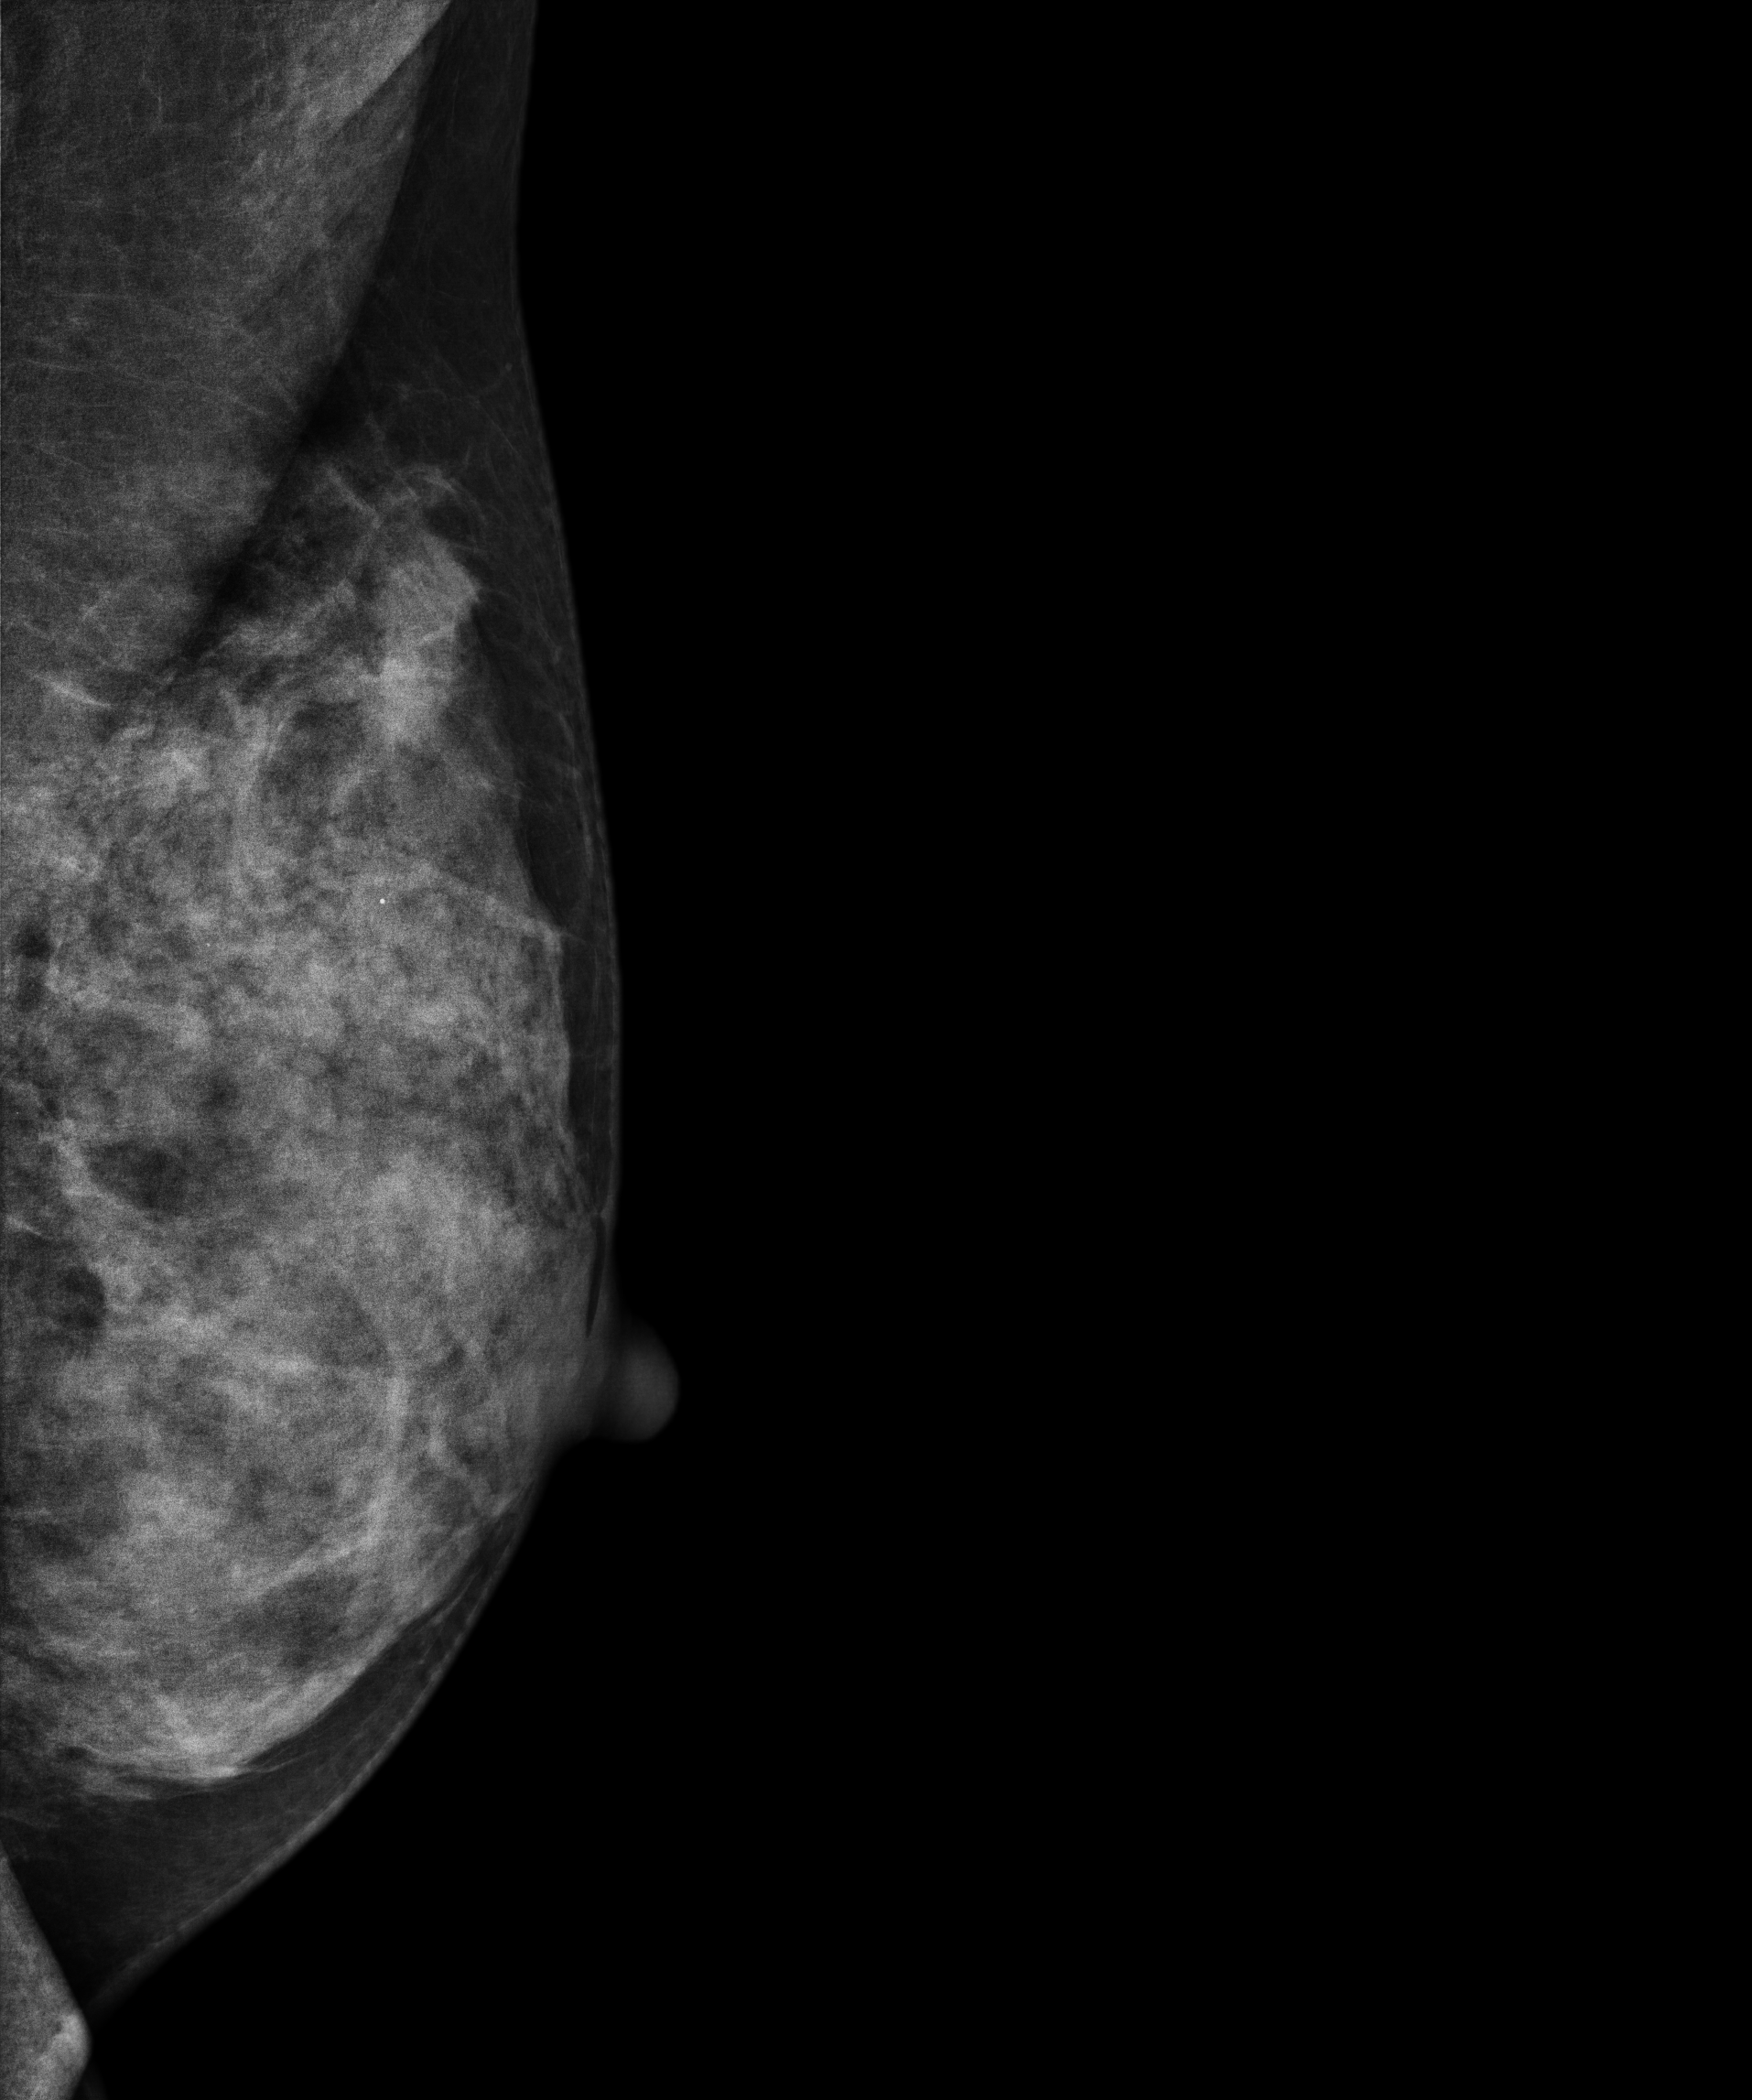
Medio-lateral oblique mammogram of the left breast. Patient age 33.
This breast has a mass, histologically confirmed malignant. Molecular subtype: luminal B.